Right-breast mammogram, MLO. Patient age 60.
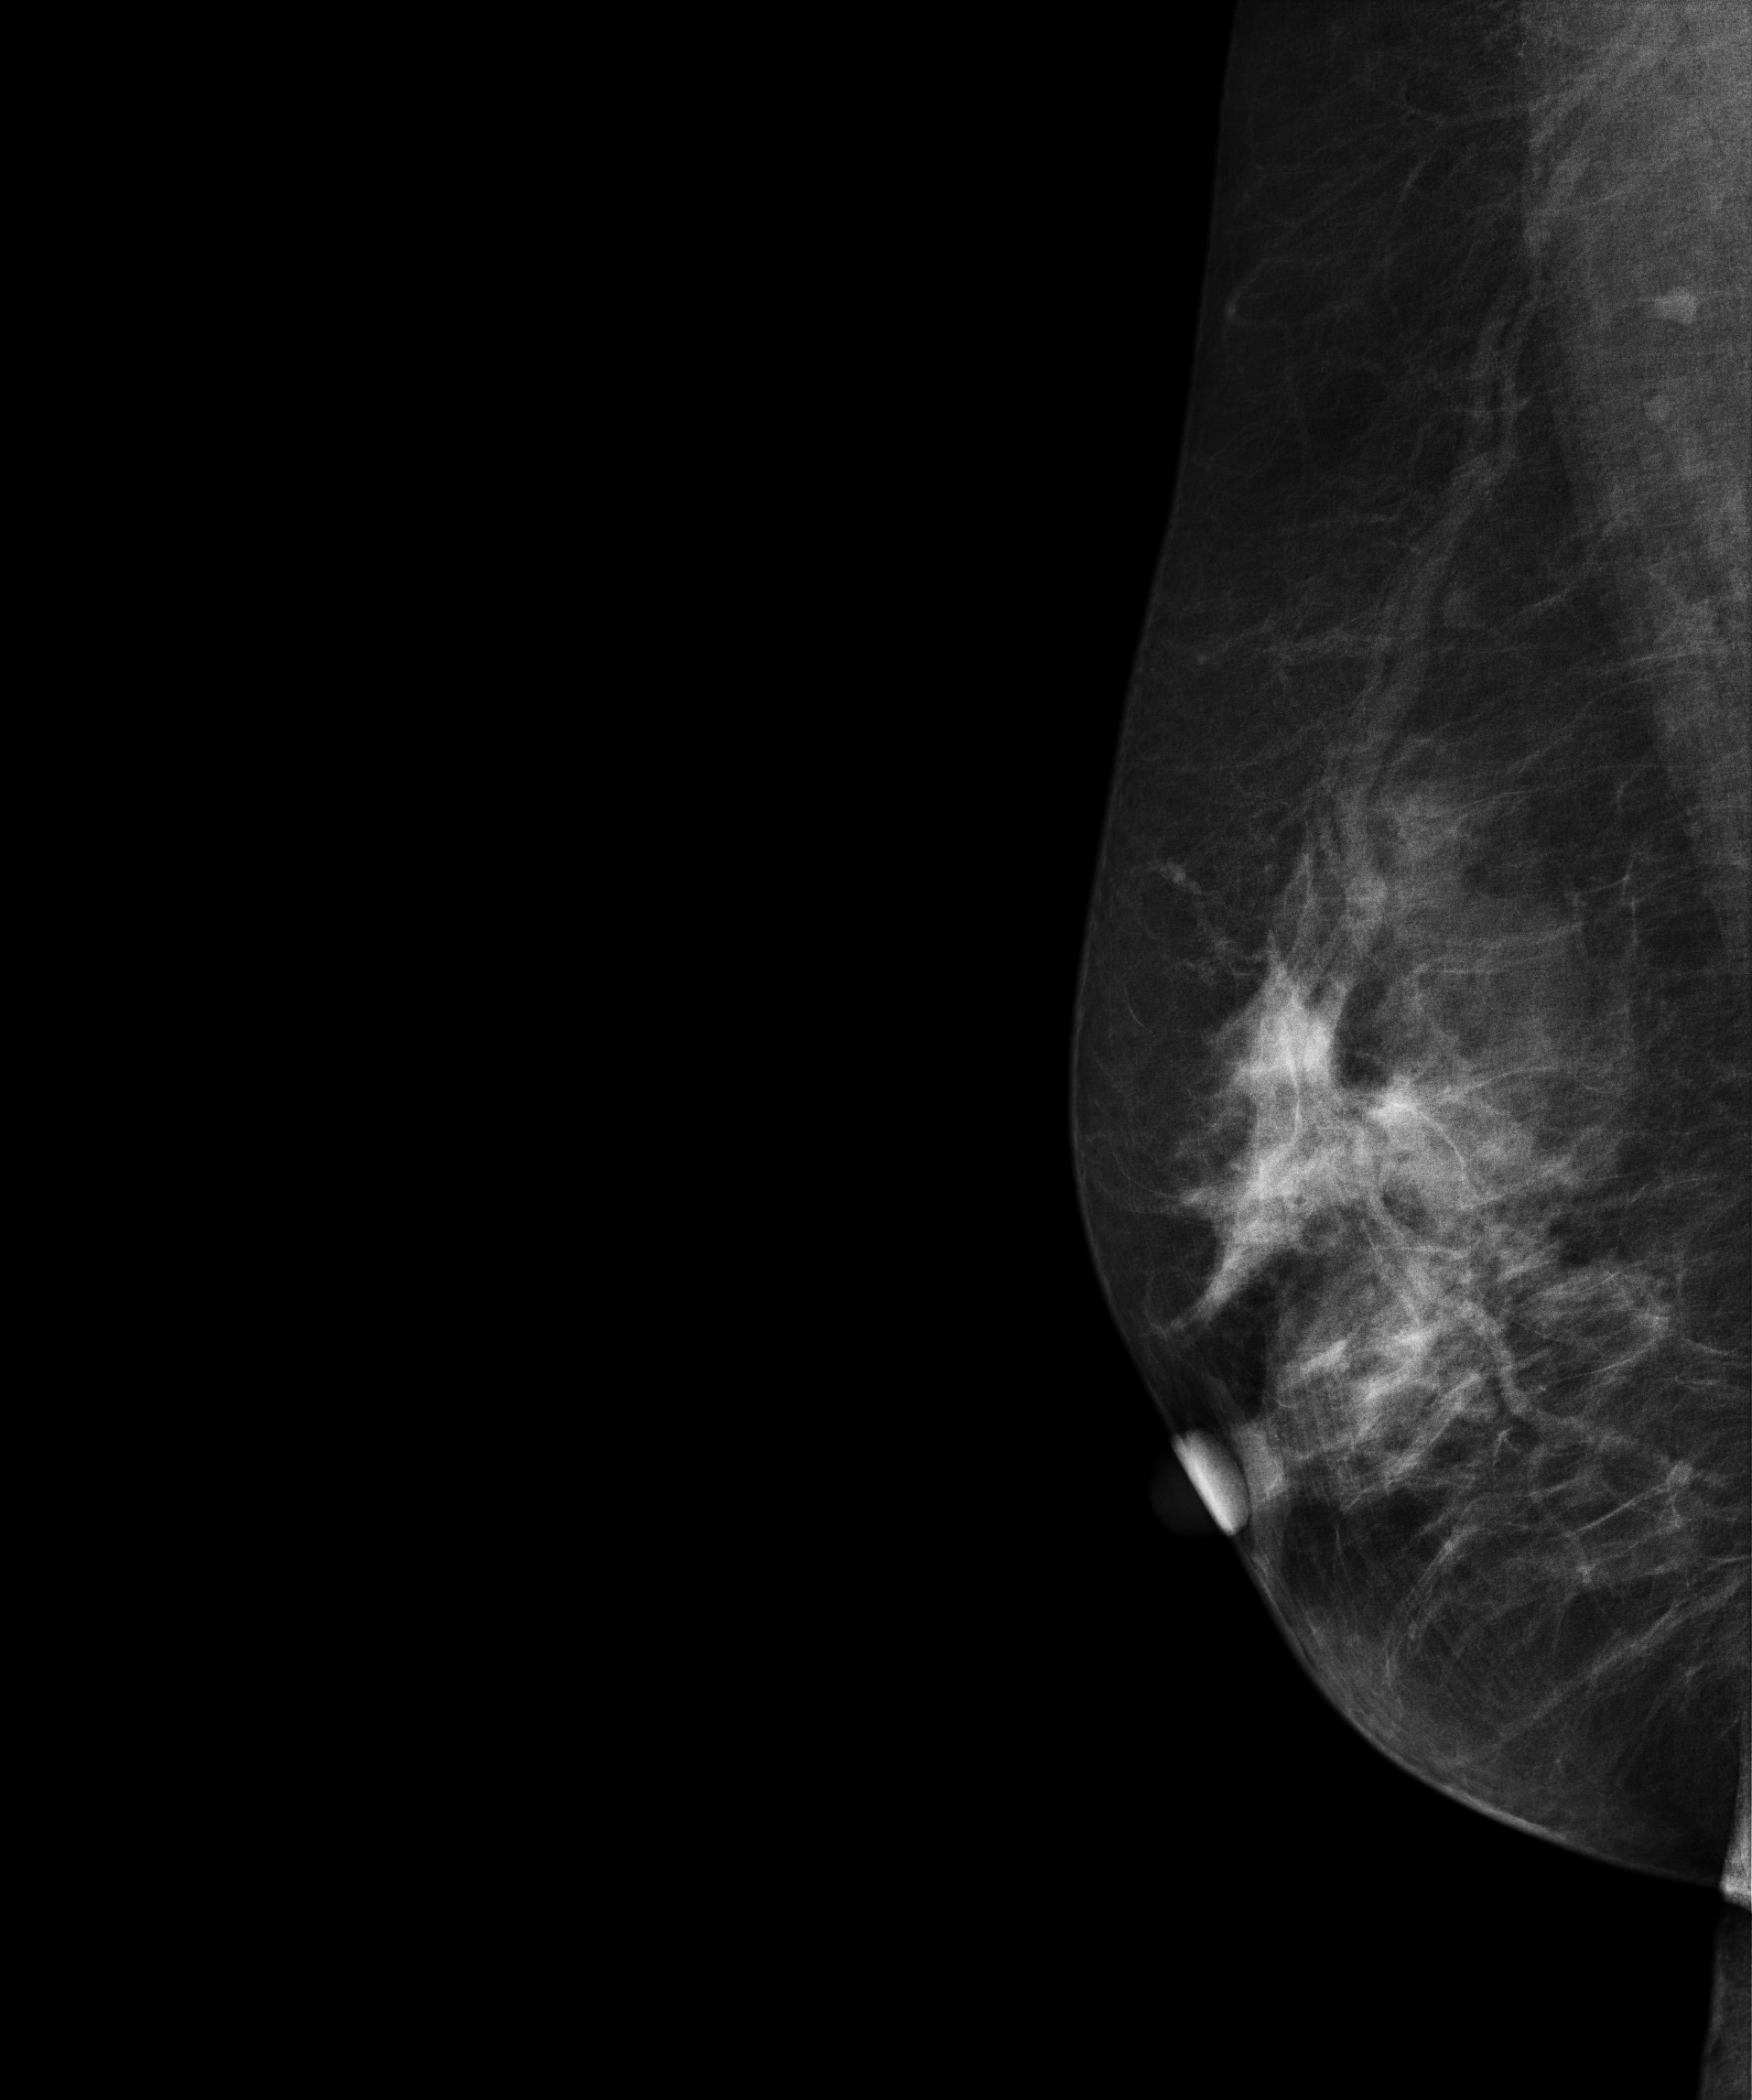
Contralateral breast — no documented abnormality on this side.